Digital mammography. Right breast, MLO projection. Patient age 39.
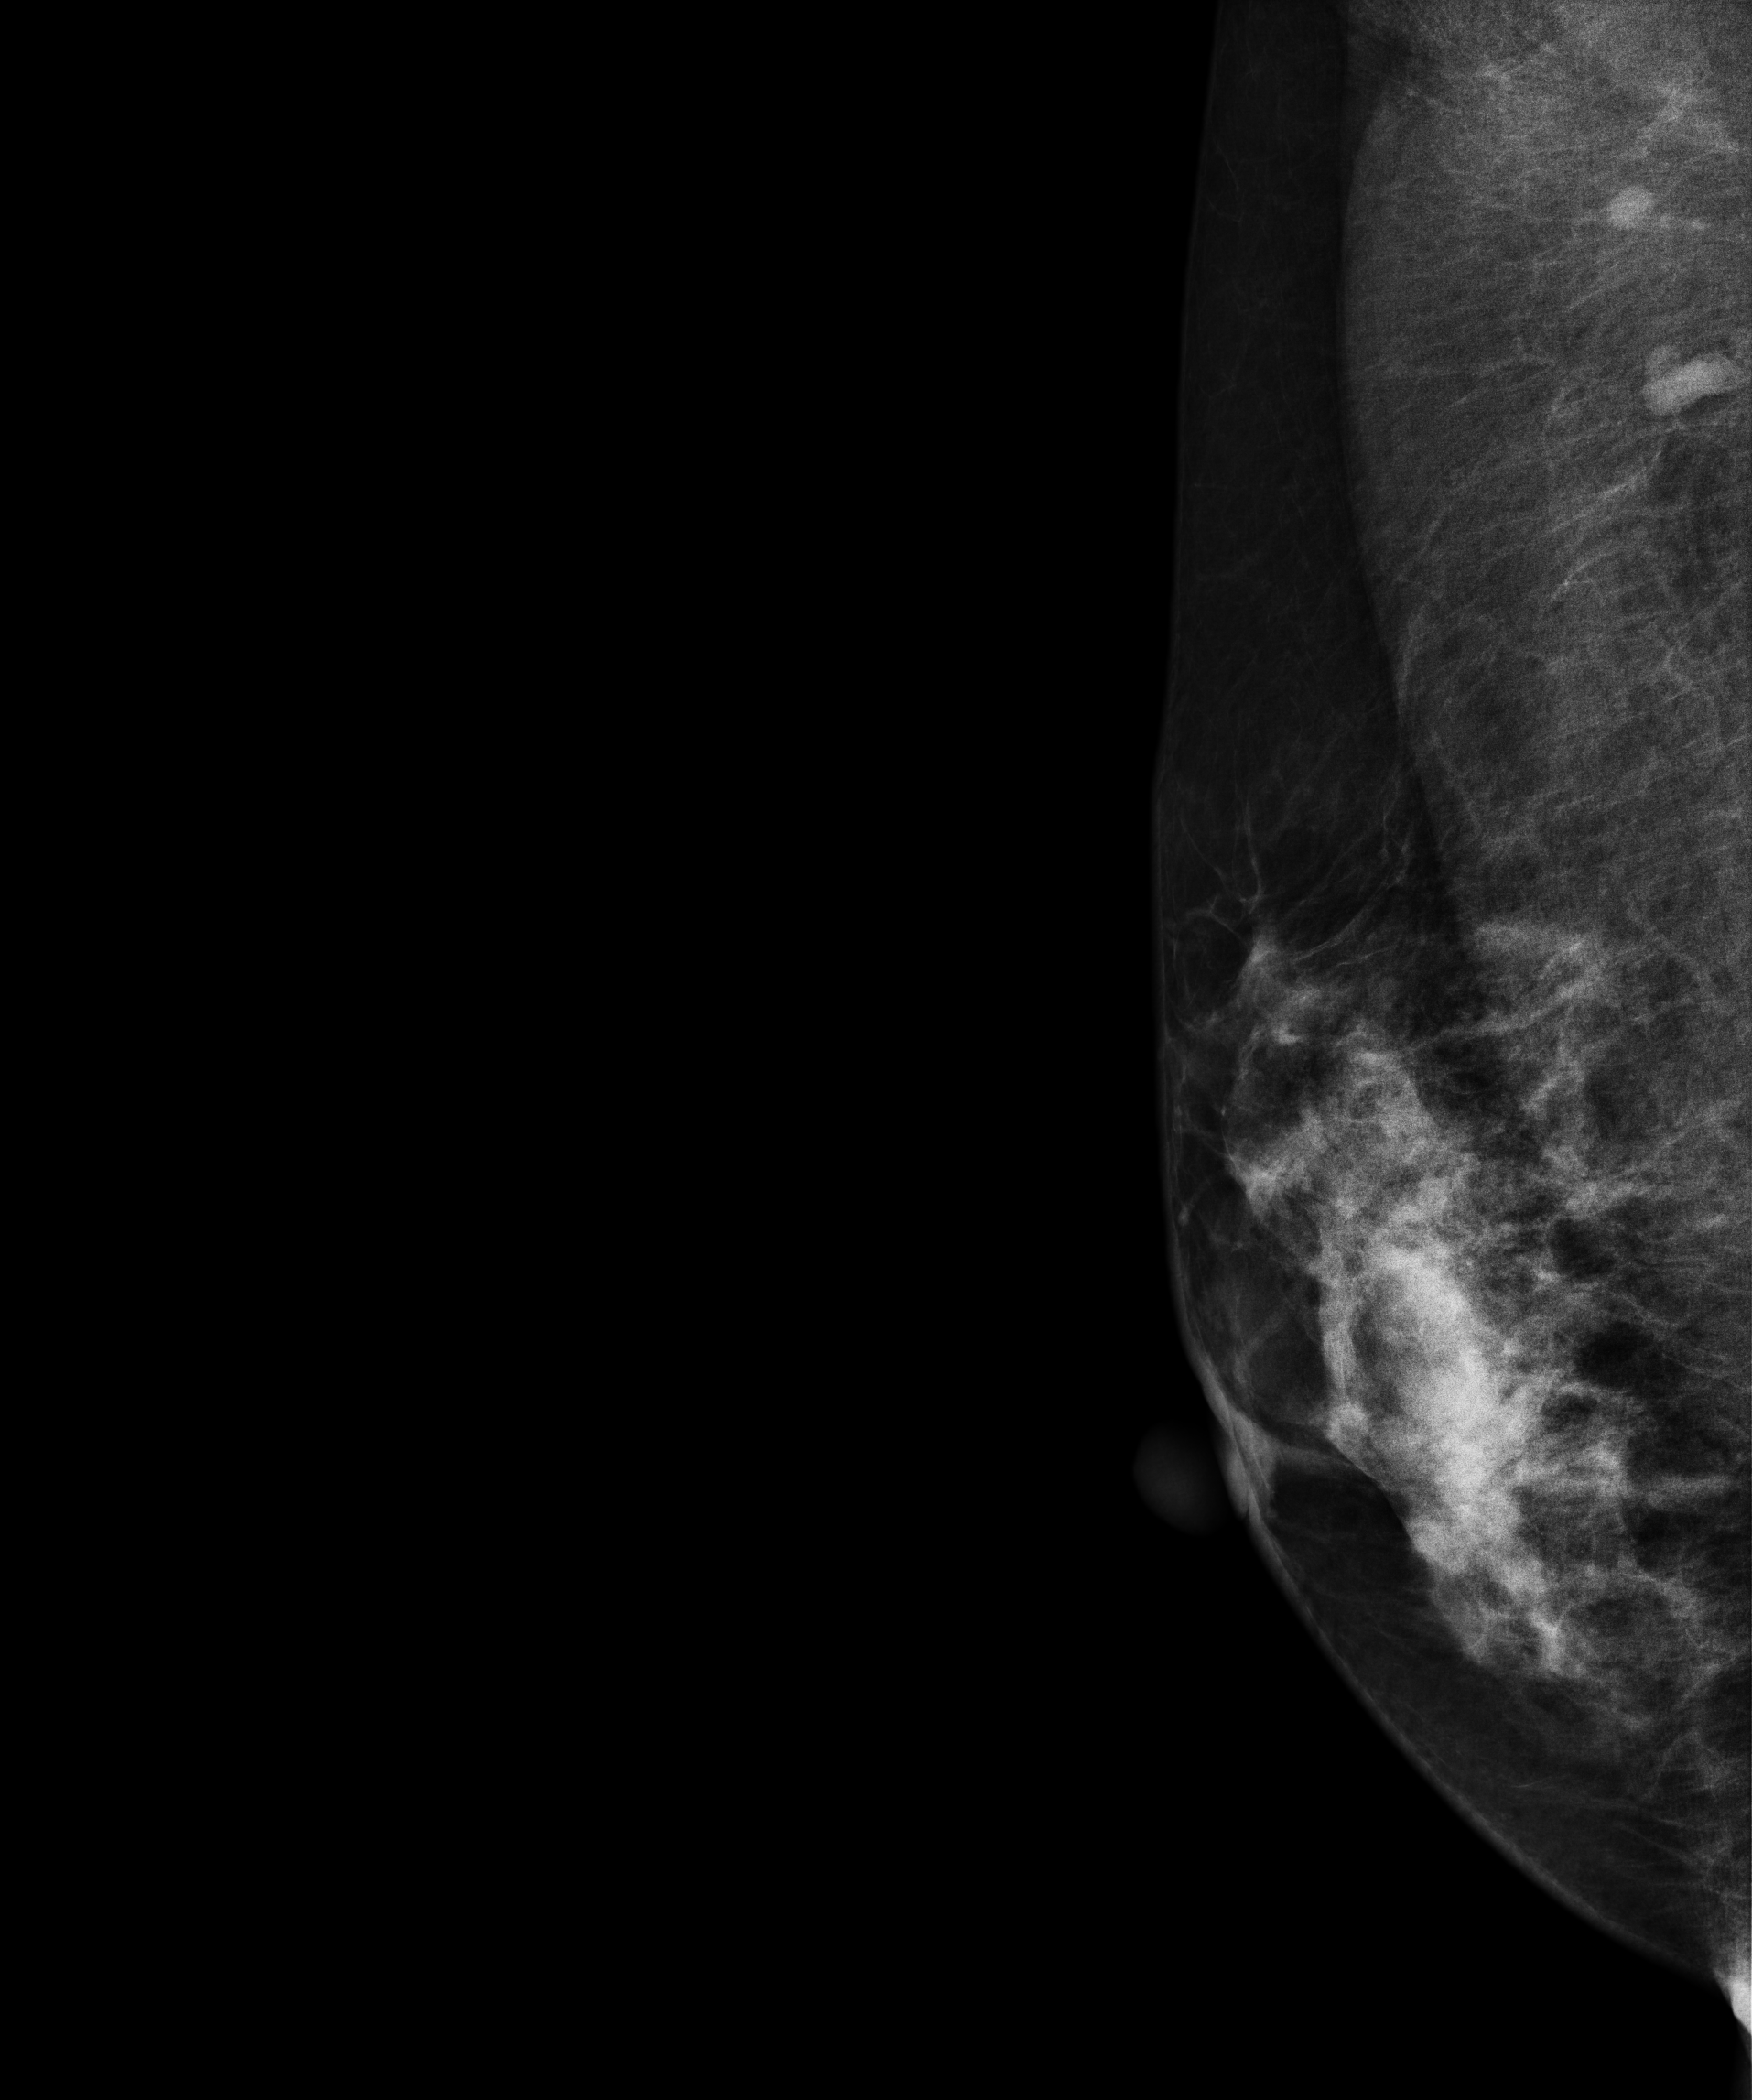
This breast has a mass, biopsy-proven malignant. Molecular subtype: luminal A.